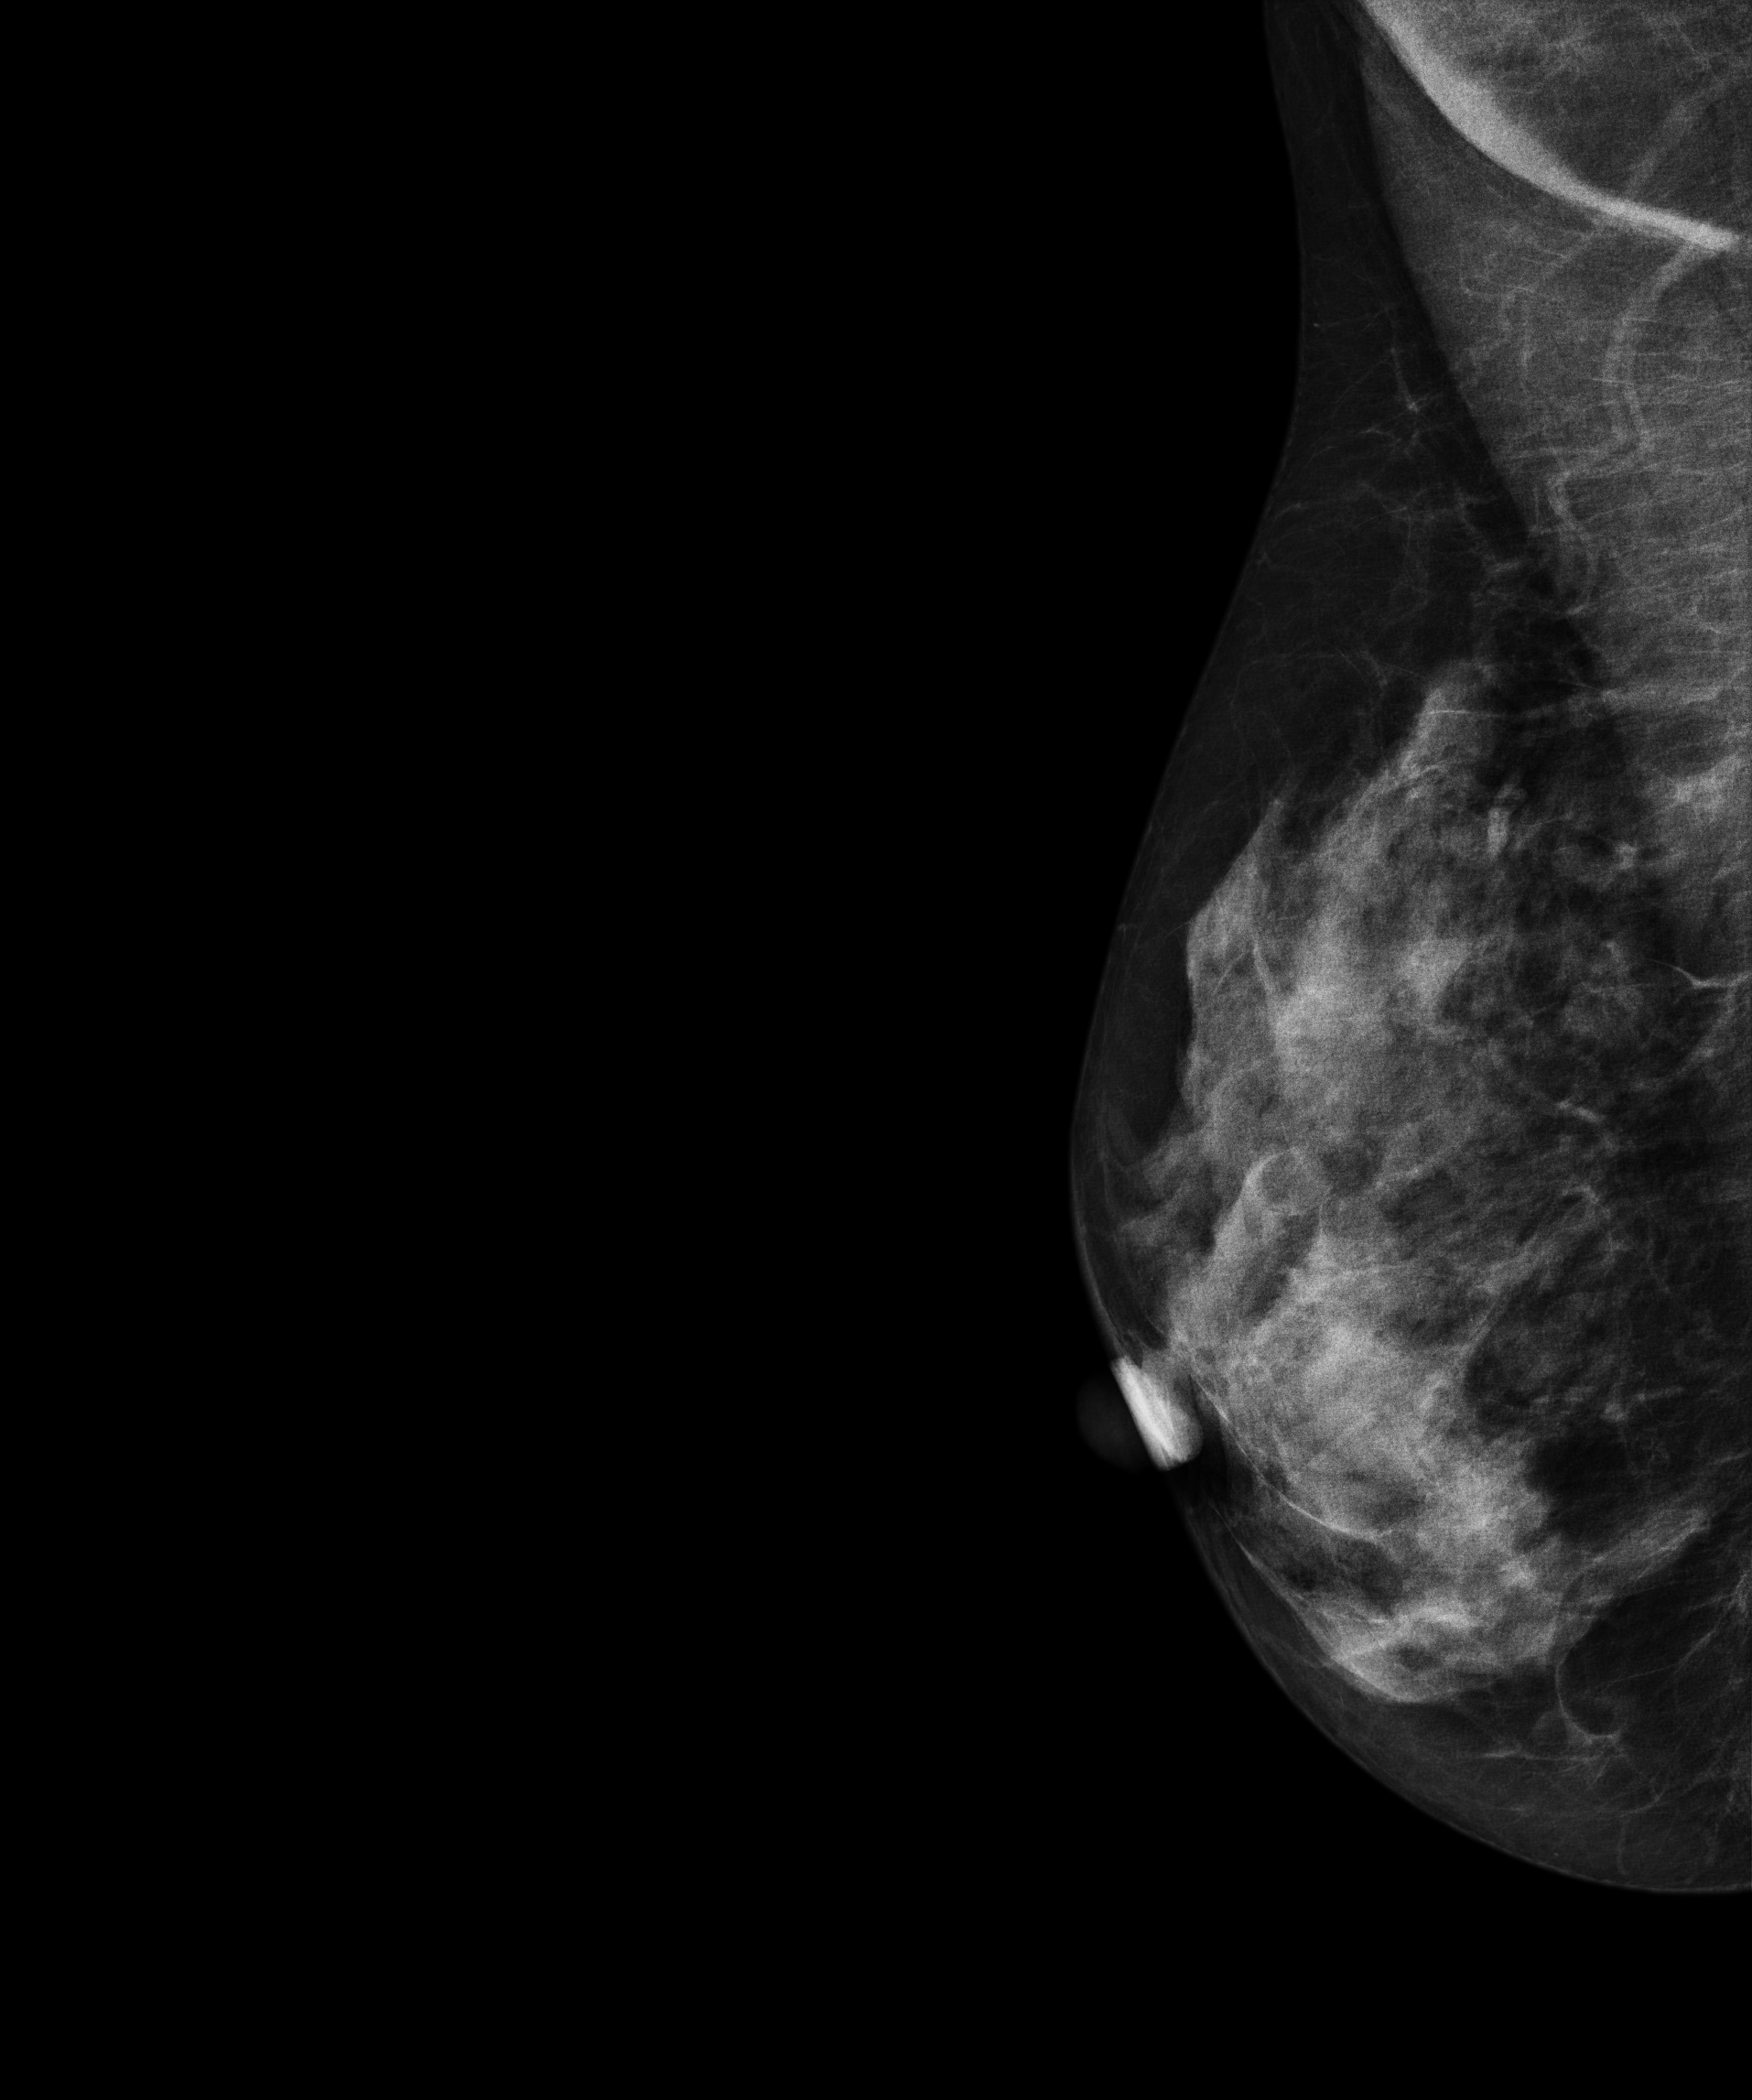
Mammogram — right MLO. Patient age 56.
Contralateral breast — no documented abnormality on this side.